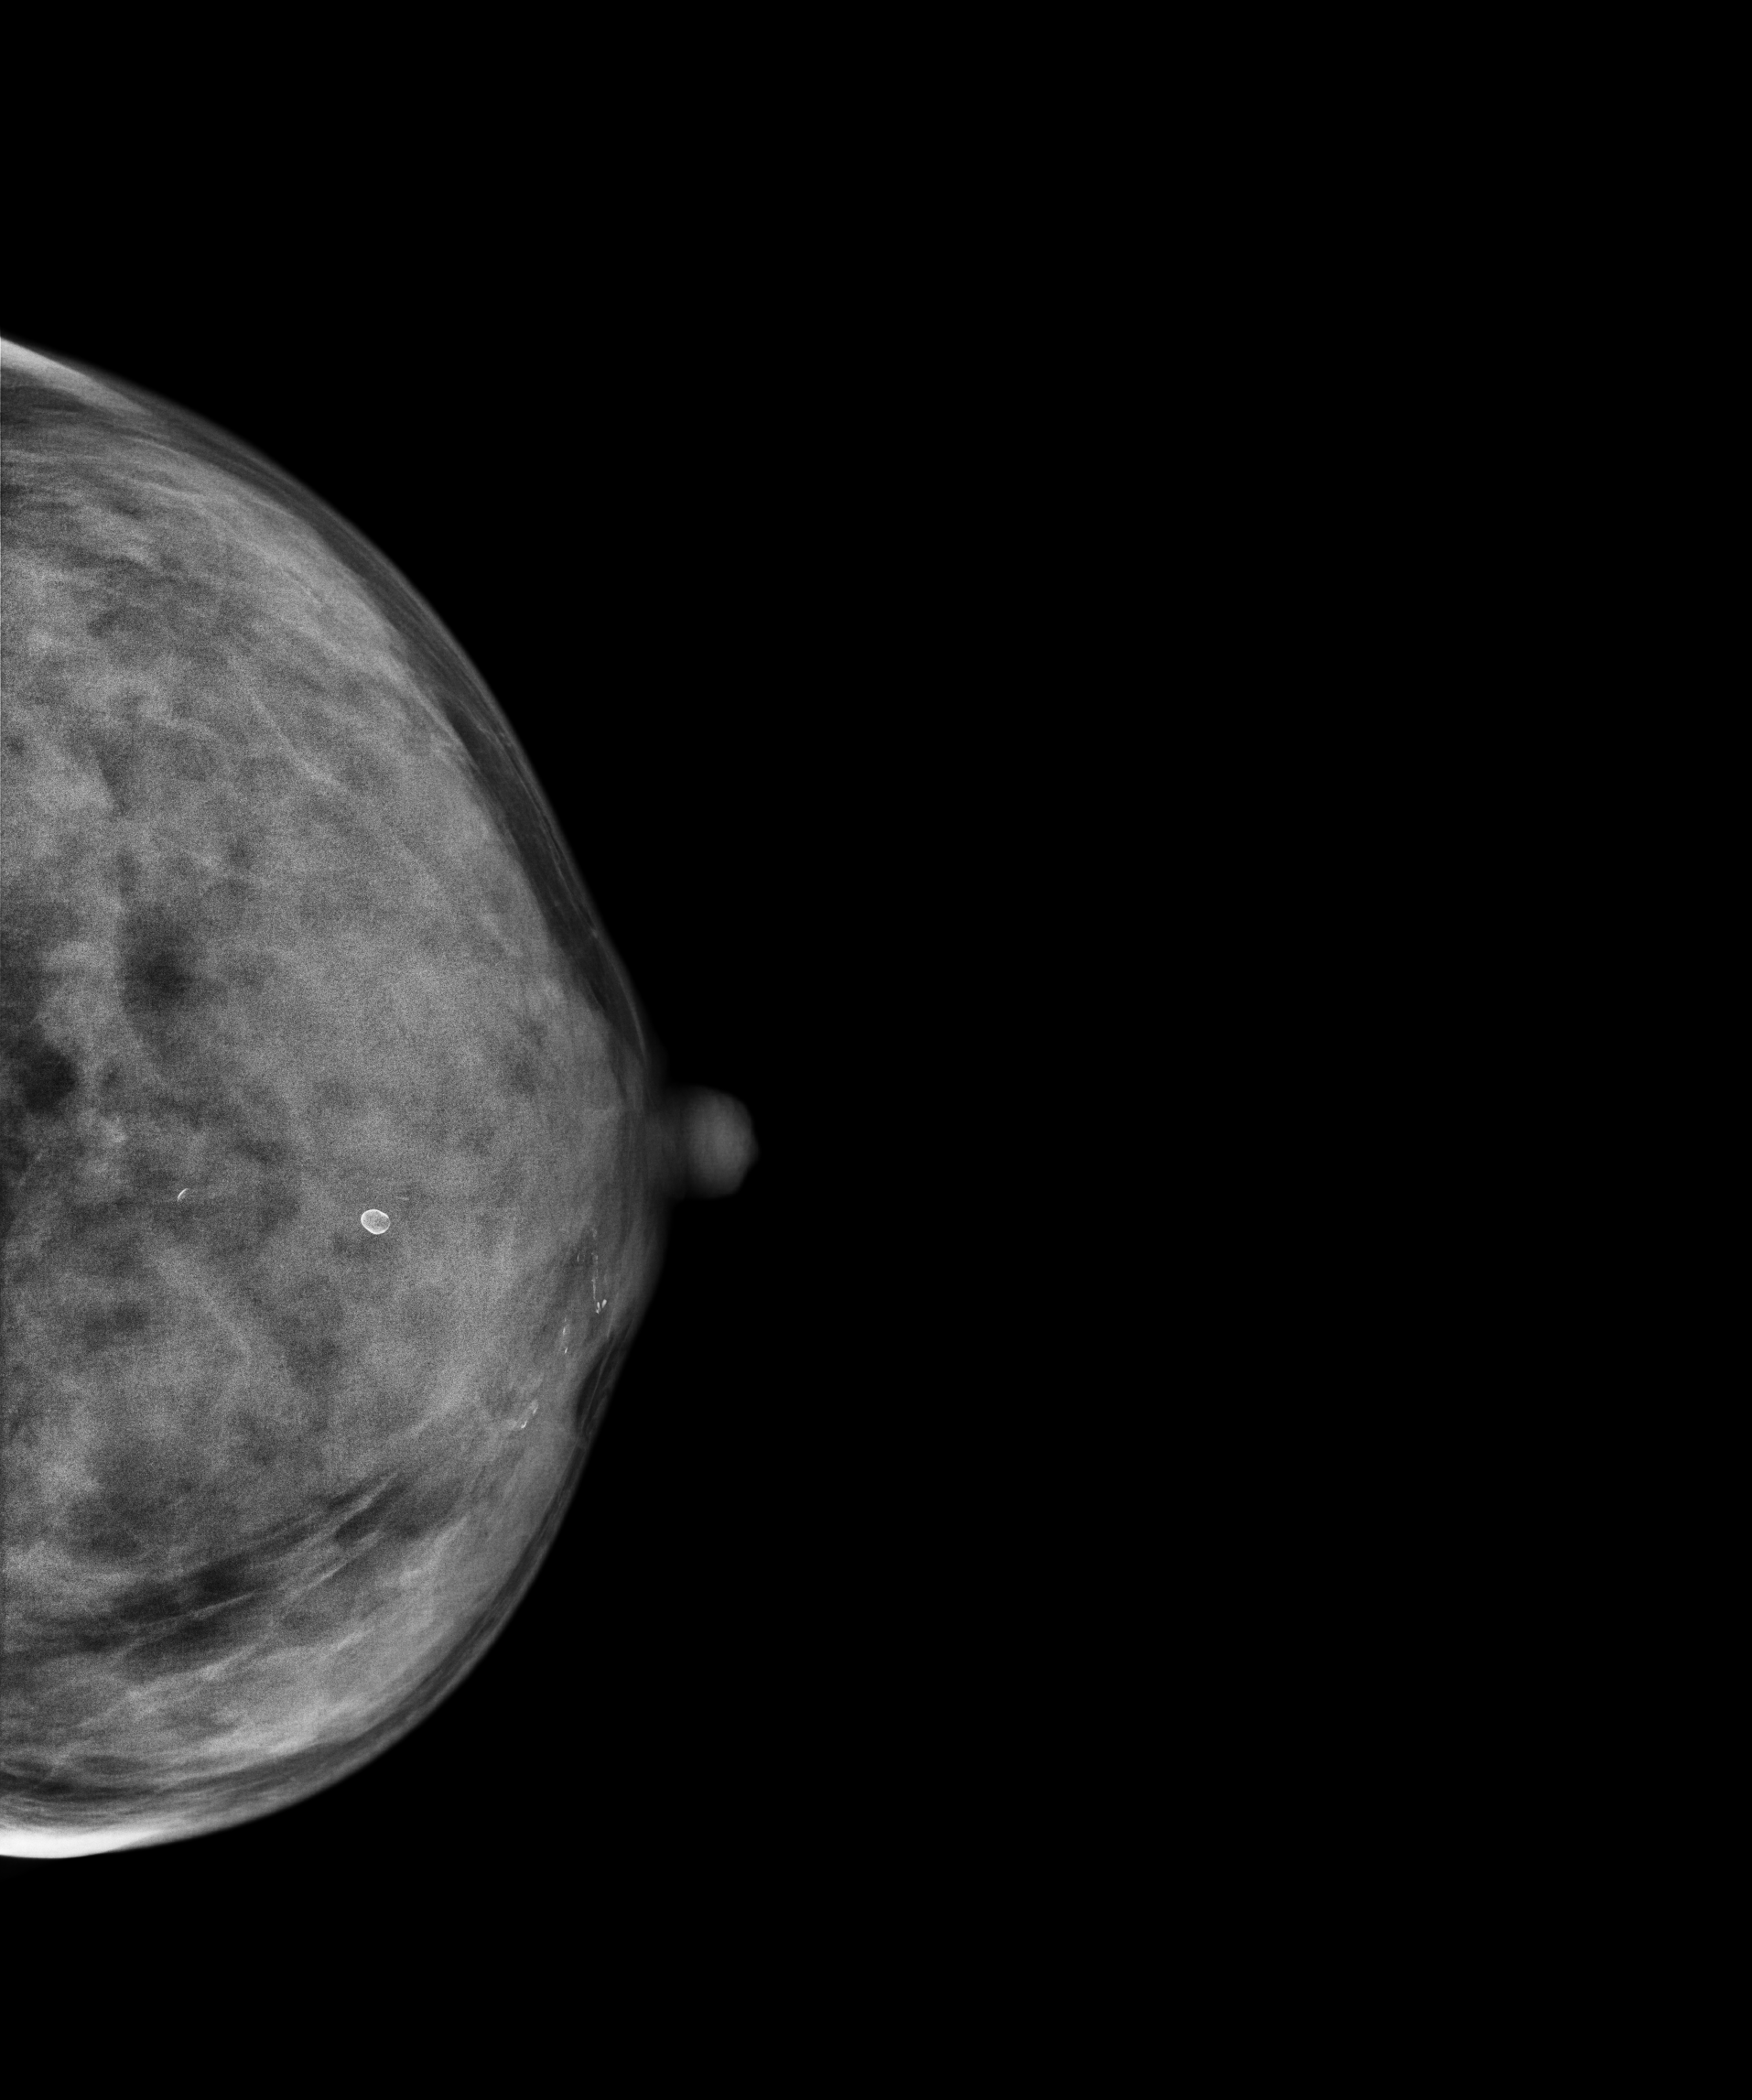
Digital mammography. Left breast, CC projection. 46 y/o patient.
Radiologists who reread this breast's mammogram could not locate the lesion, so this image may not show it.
This breast has calcifications, biopsy-confirmed benign.